CC mammogram of the right breast. 62-year-old patient.
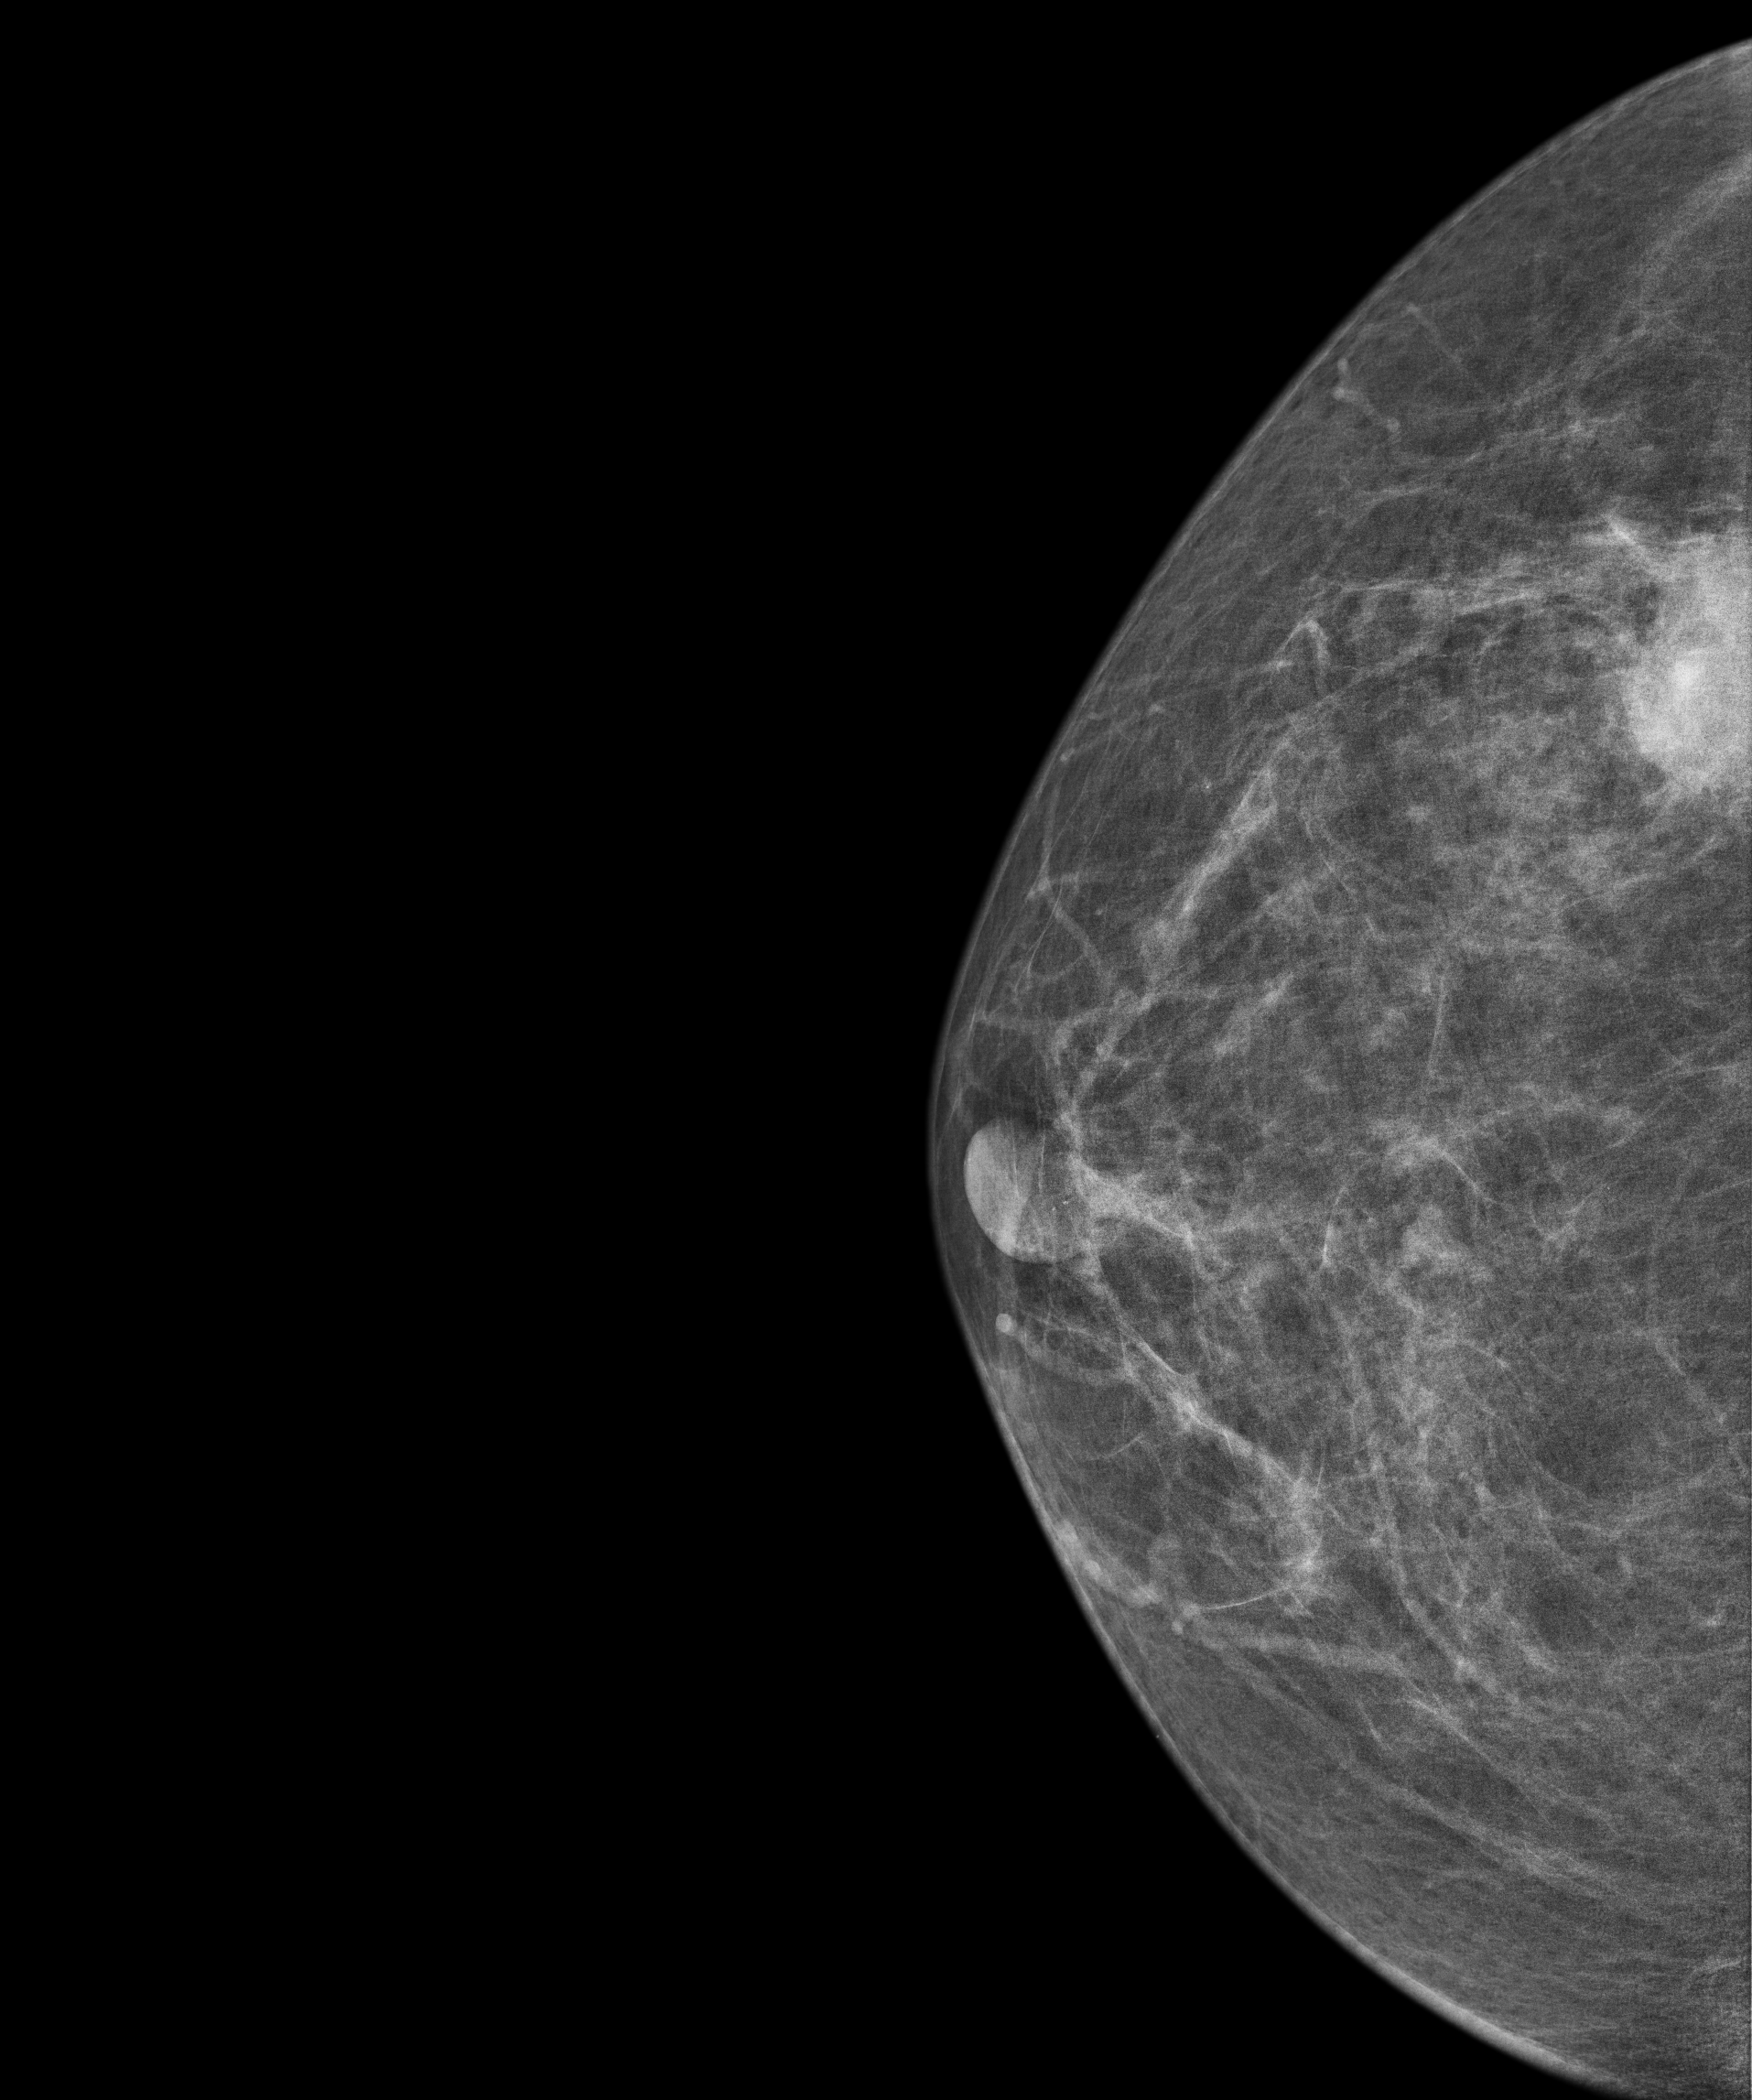
This breast has a mass, histologically confirmed malignant.